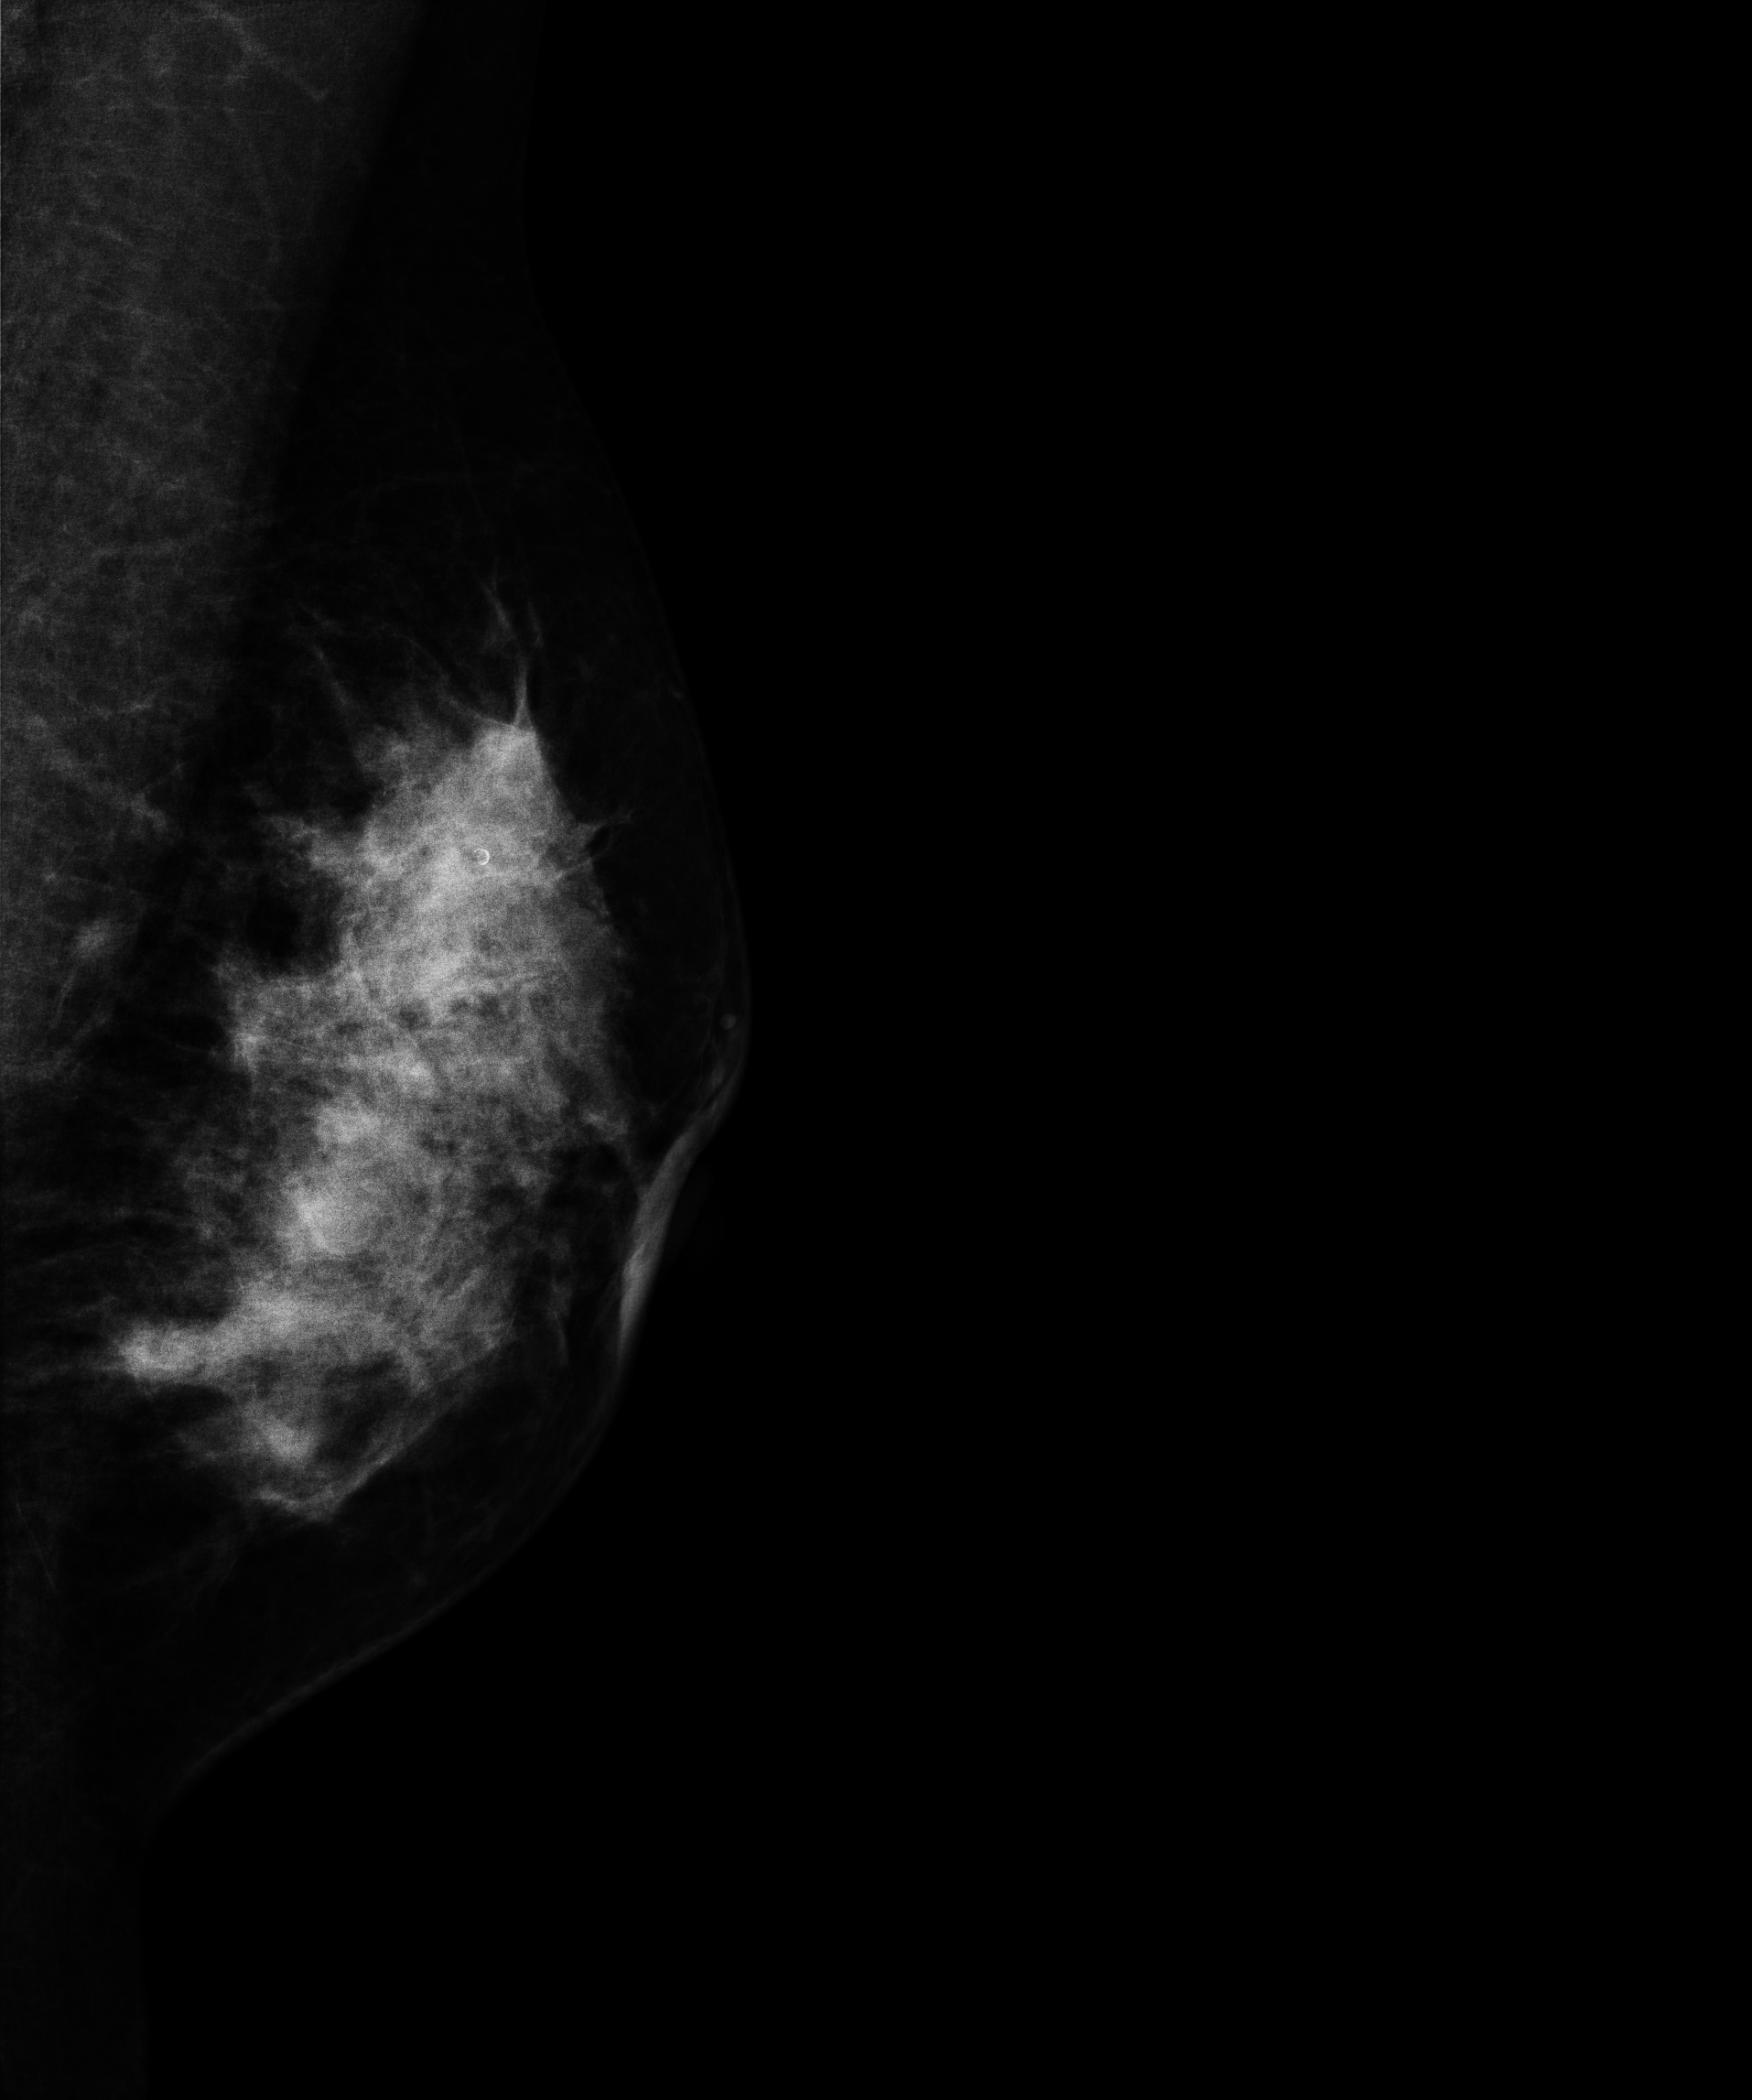
Mammogram — left MLO. 47 y/o patient.
This breast has a mass, biopsy-confirmed malignant.